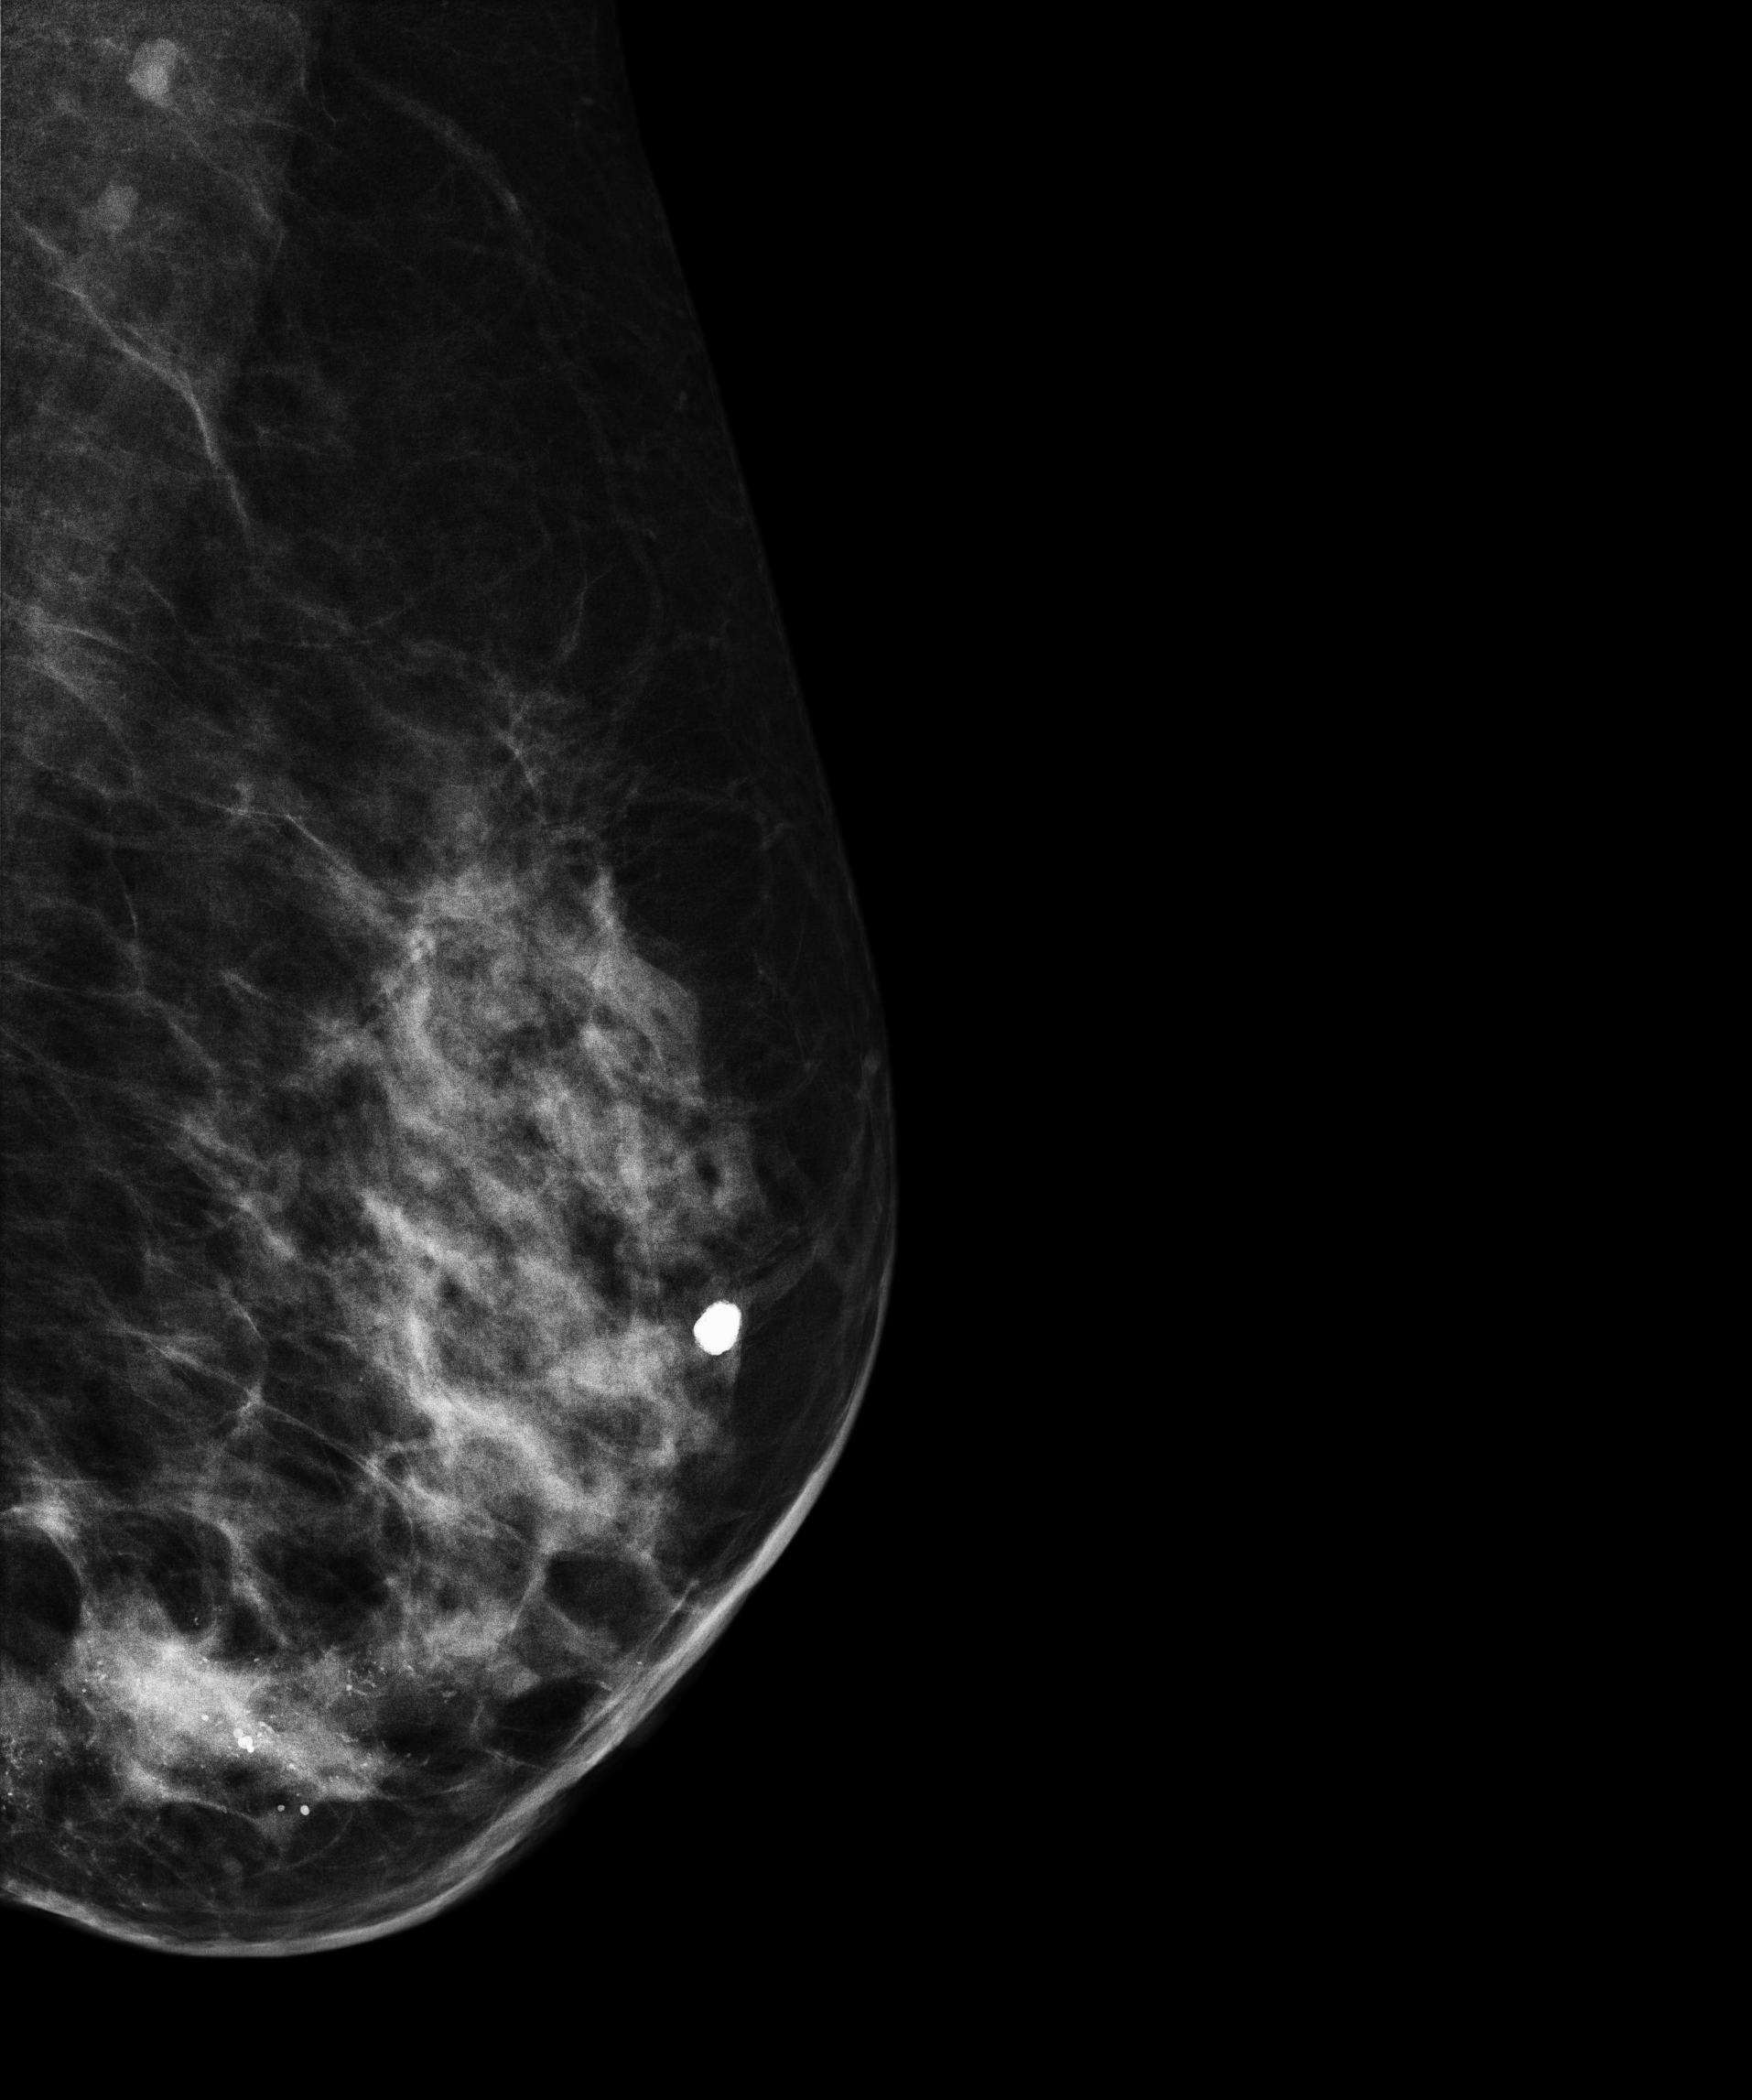
Mammogram, left breast, MLO view. Patient age 66.
This breast has a mass and calcifications, biopsy-proven malignant. Molecular subtype: luminal B.